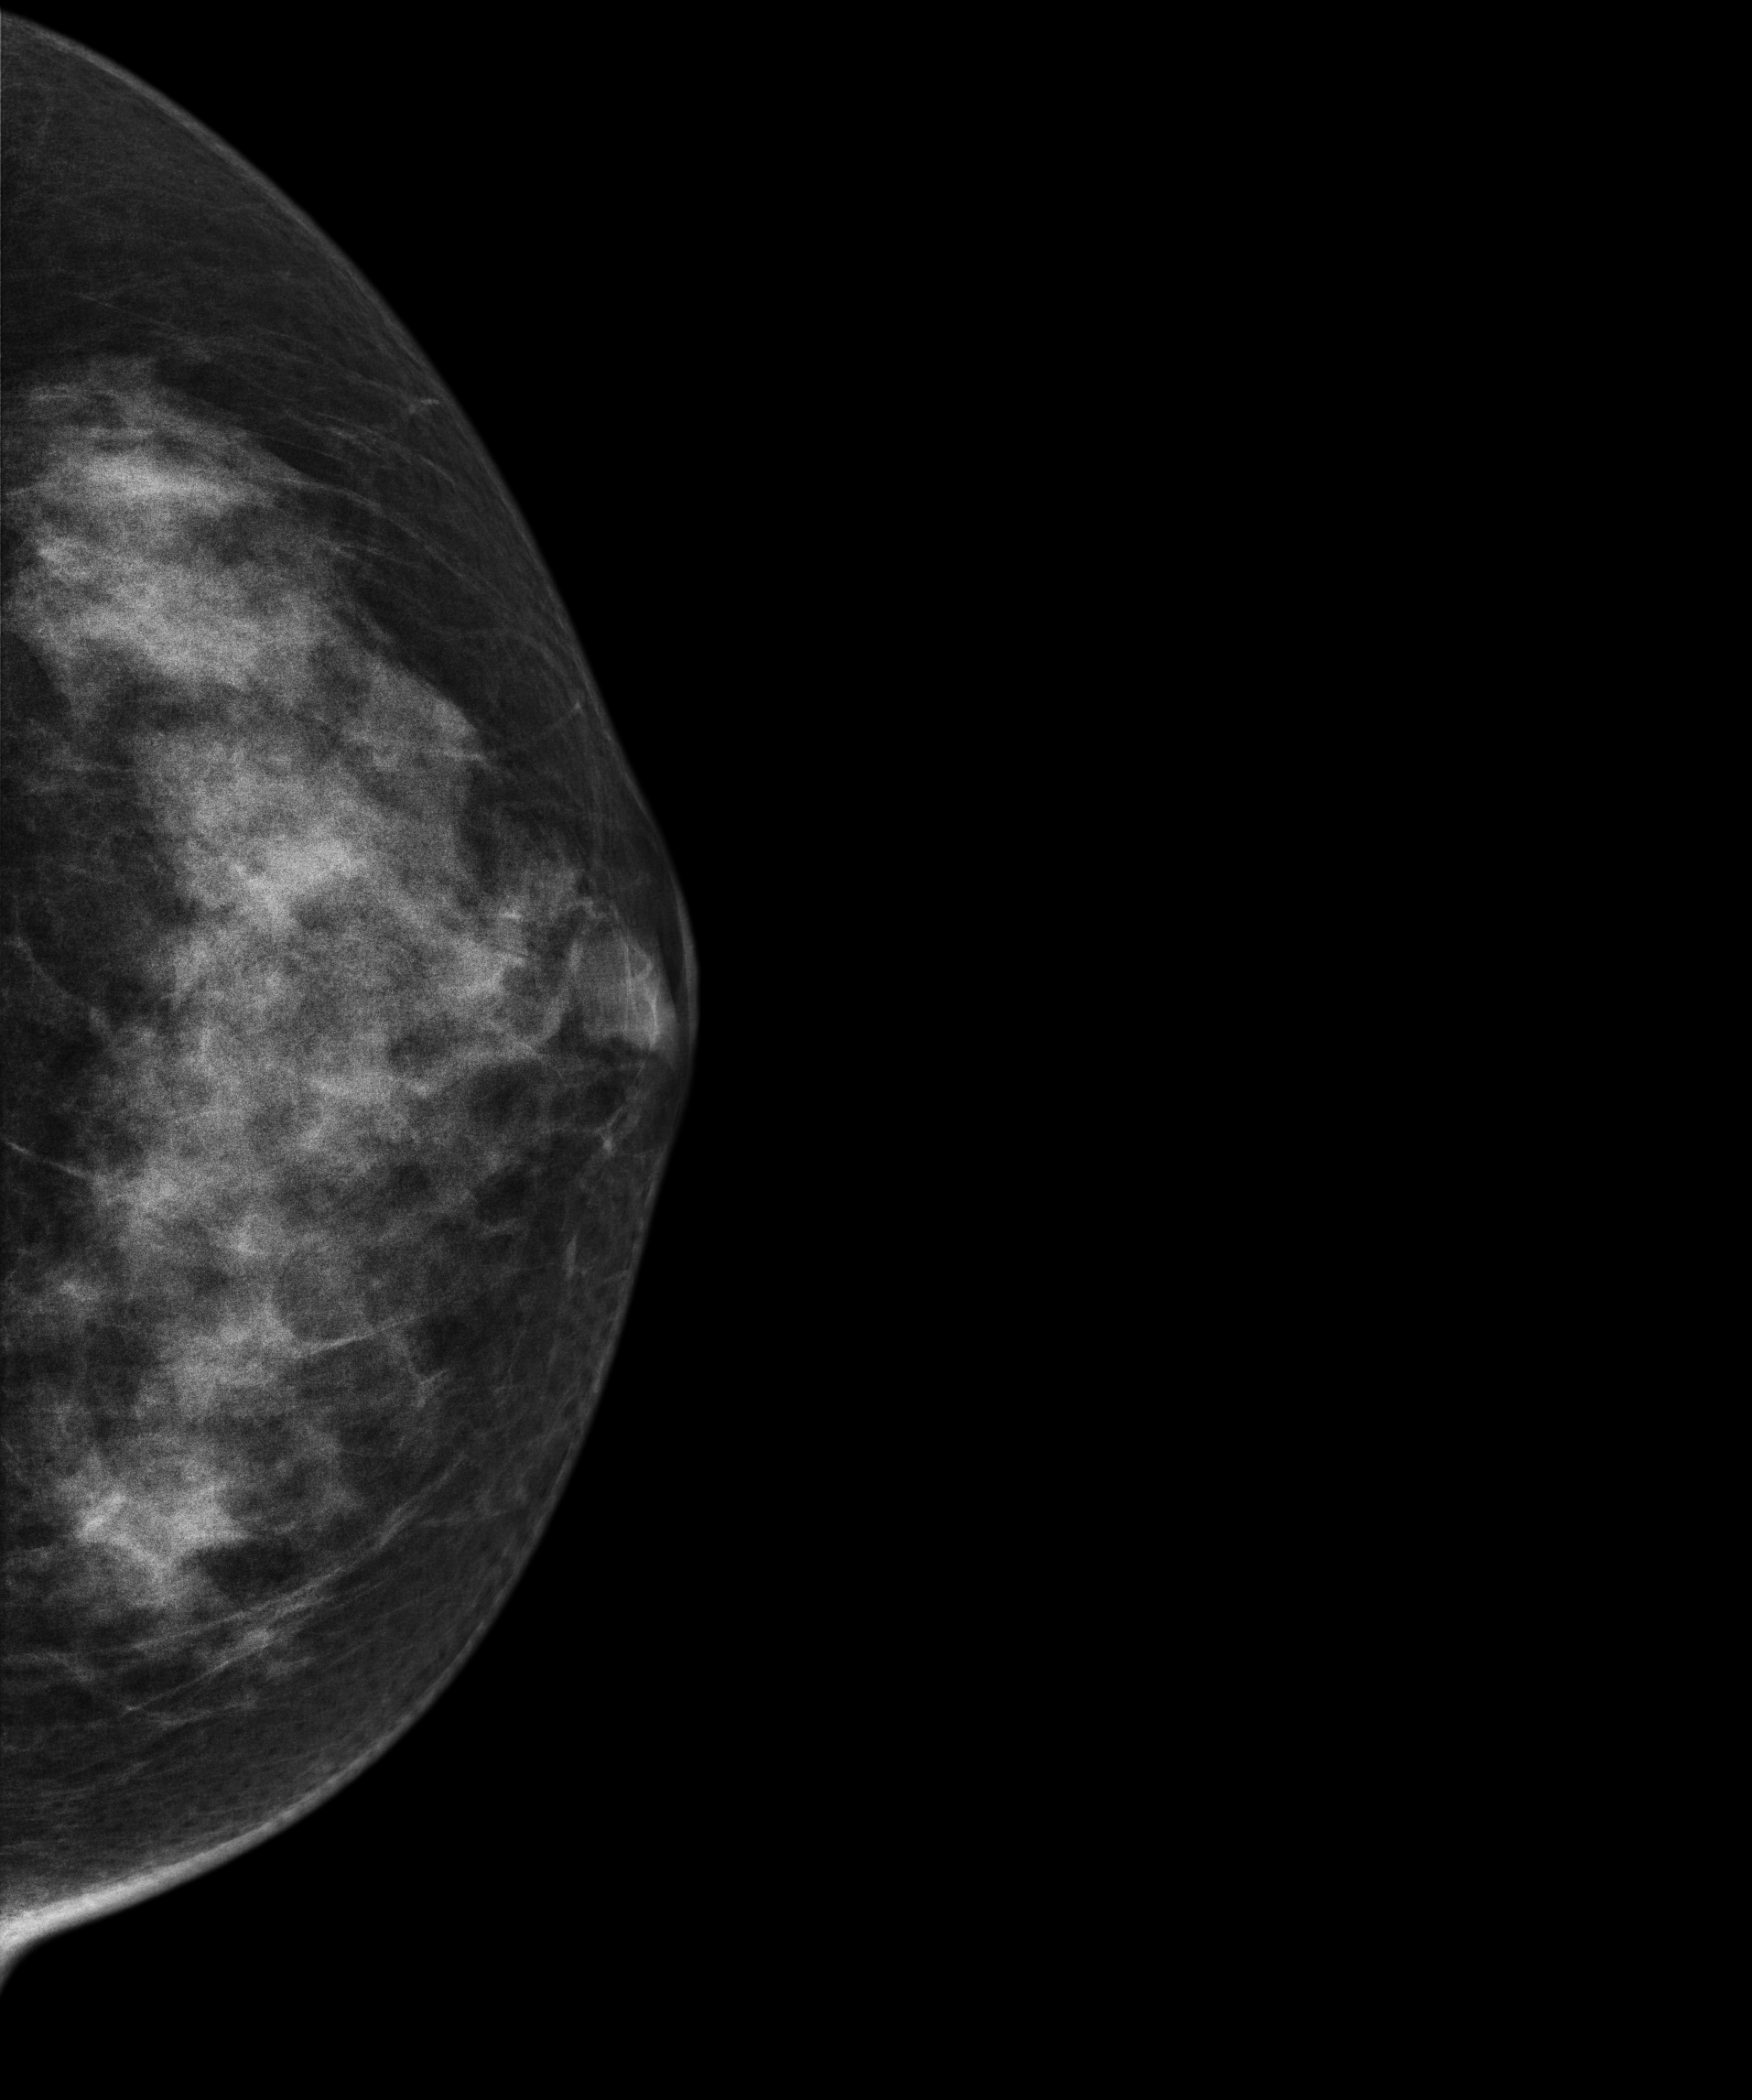
Left-breast mammogram, cranio-caudal. Patient age 48.
Contralateral breast — no documented abnormality on this side.